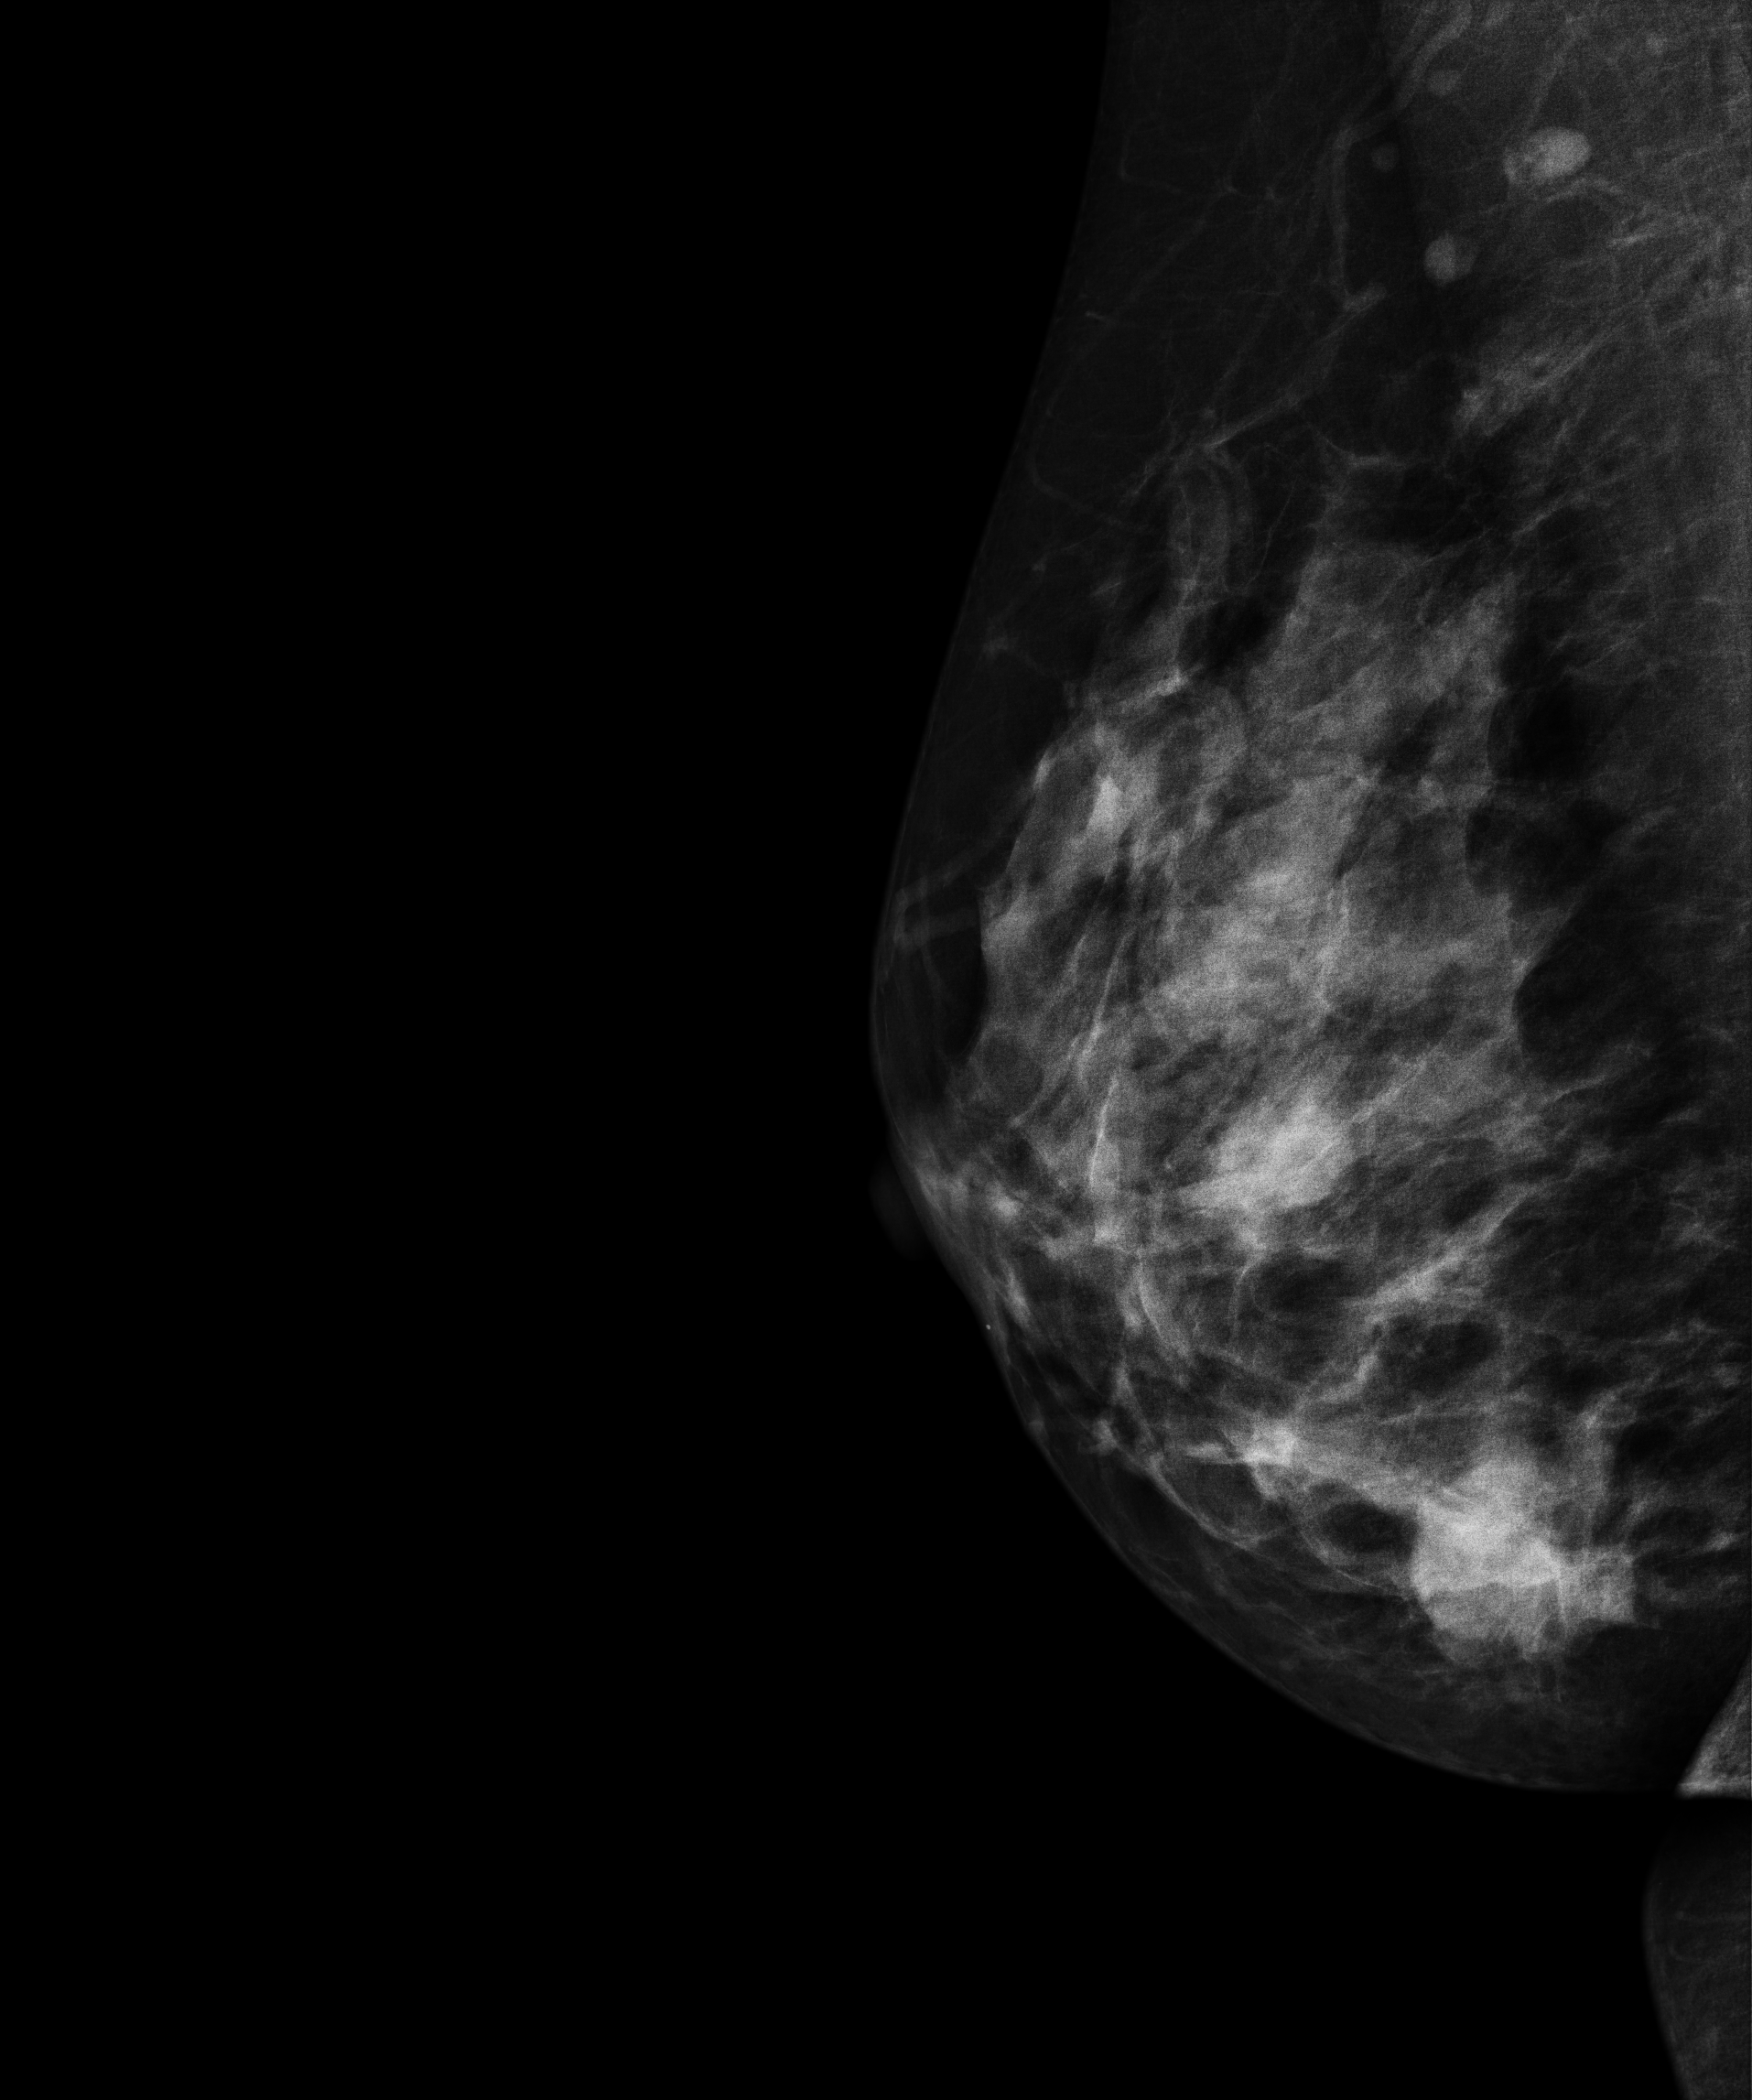
Digital mammography. Right breast, medio-lateral oblique projection. 49 y/o patient.
This breast has a mass, biopsy-confirmed malignant. Molecular subtype: luminal A.